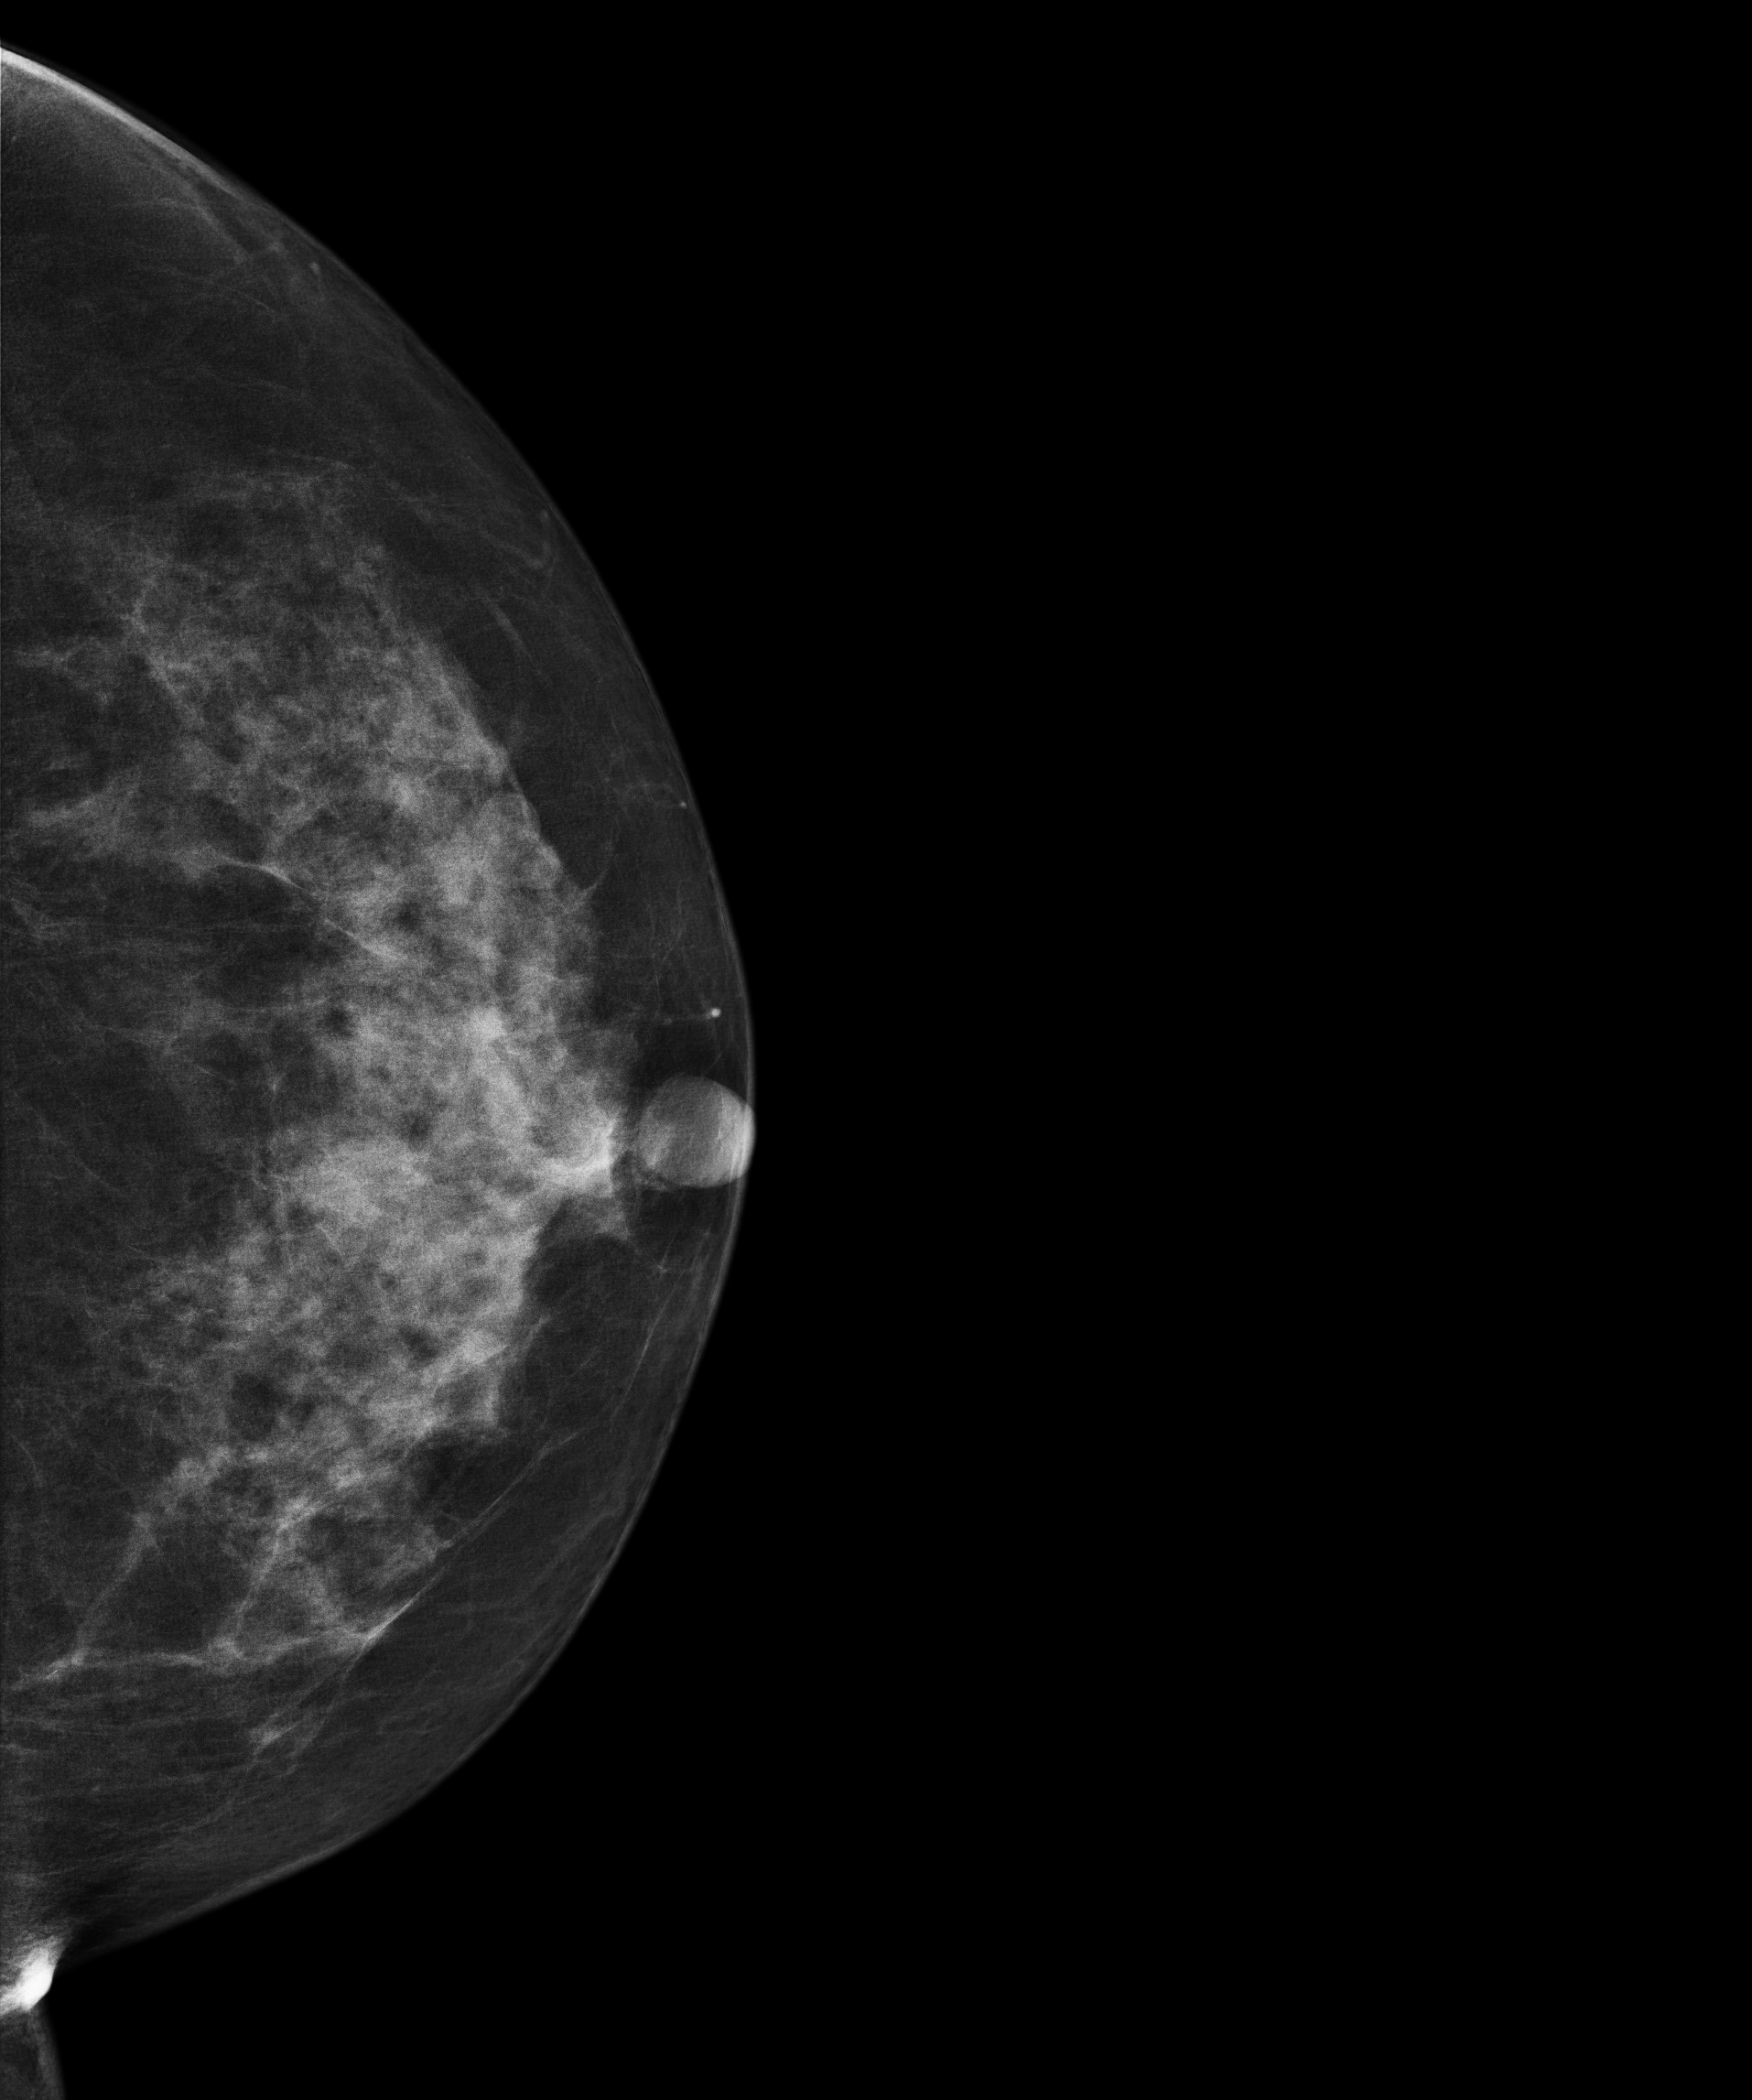
Digital mammography. Left breast, cranio-caudal projection. Patient age 54.
This breast has a mass, biopsy-confirmed benign.